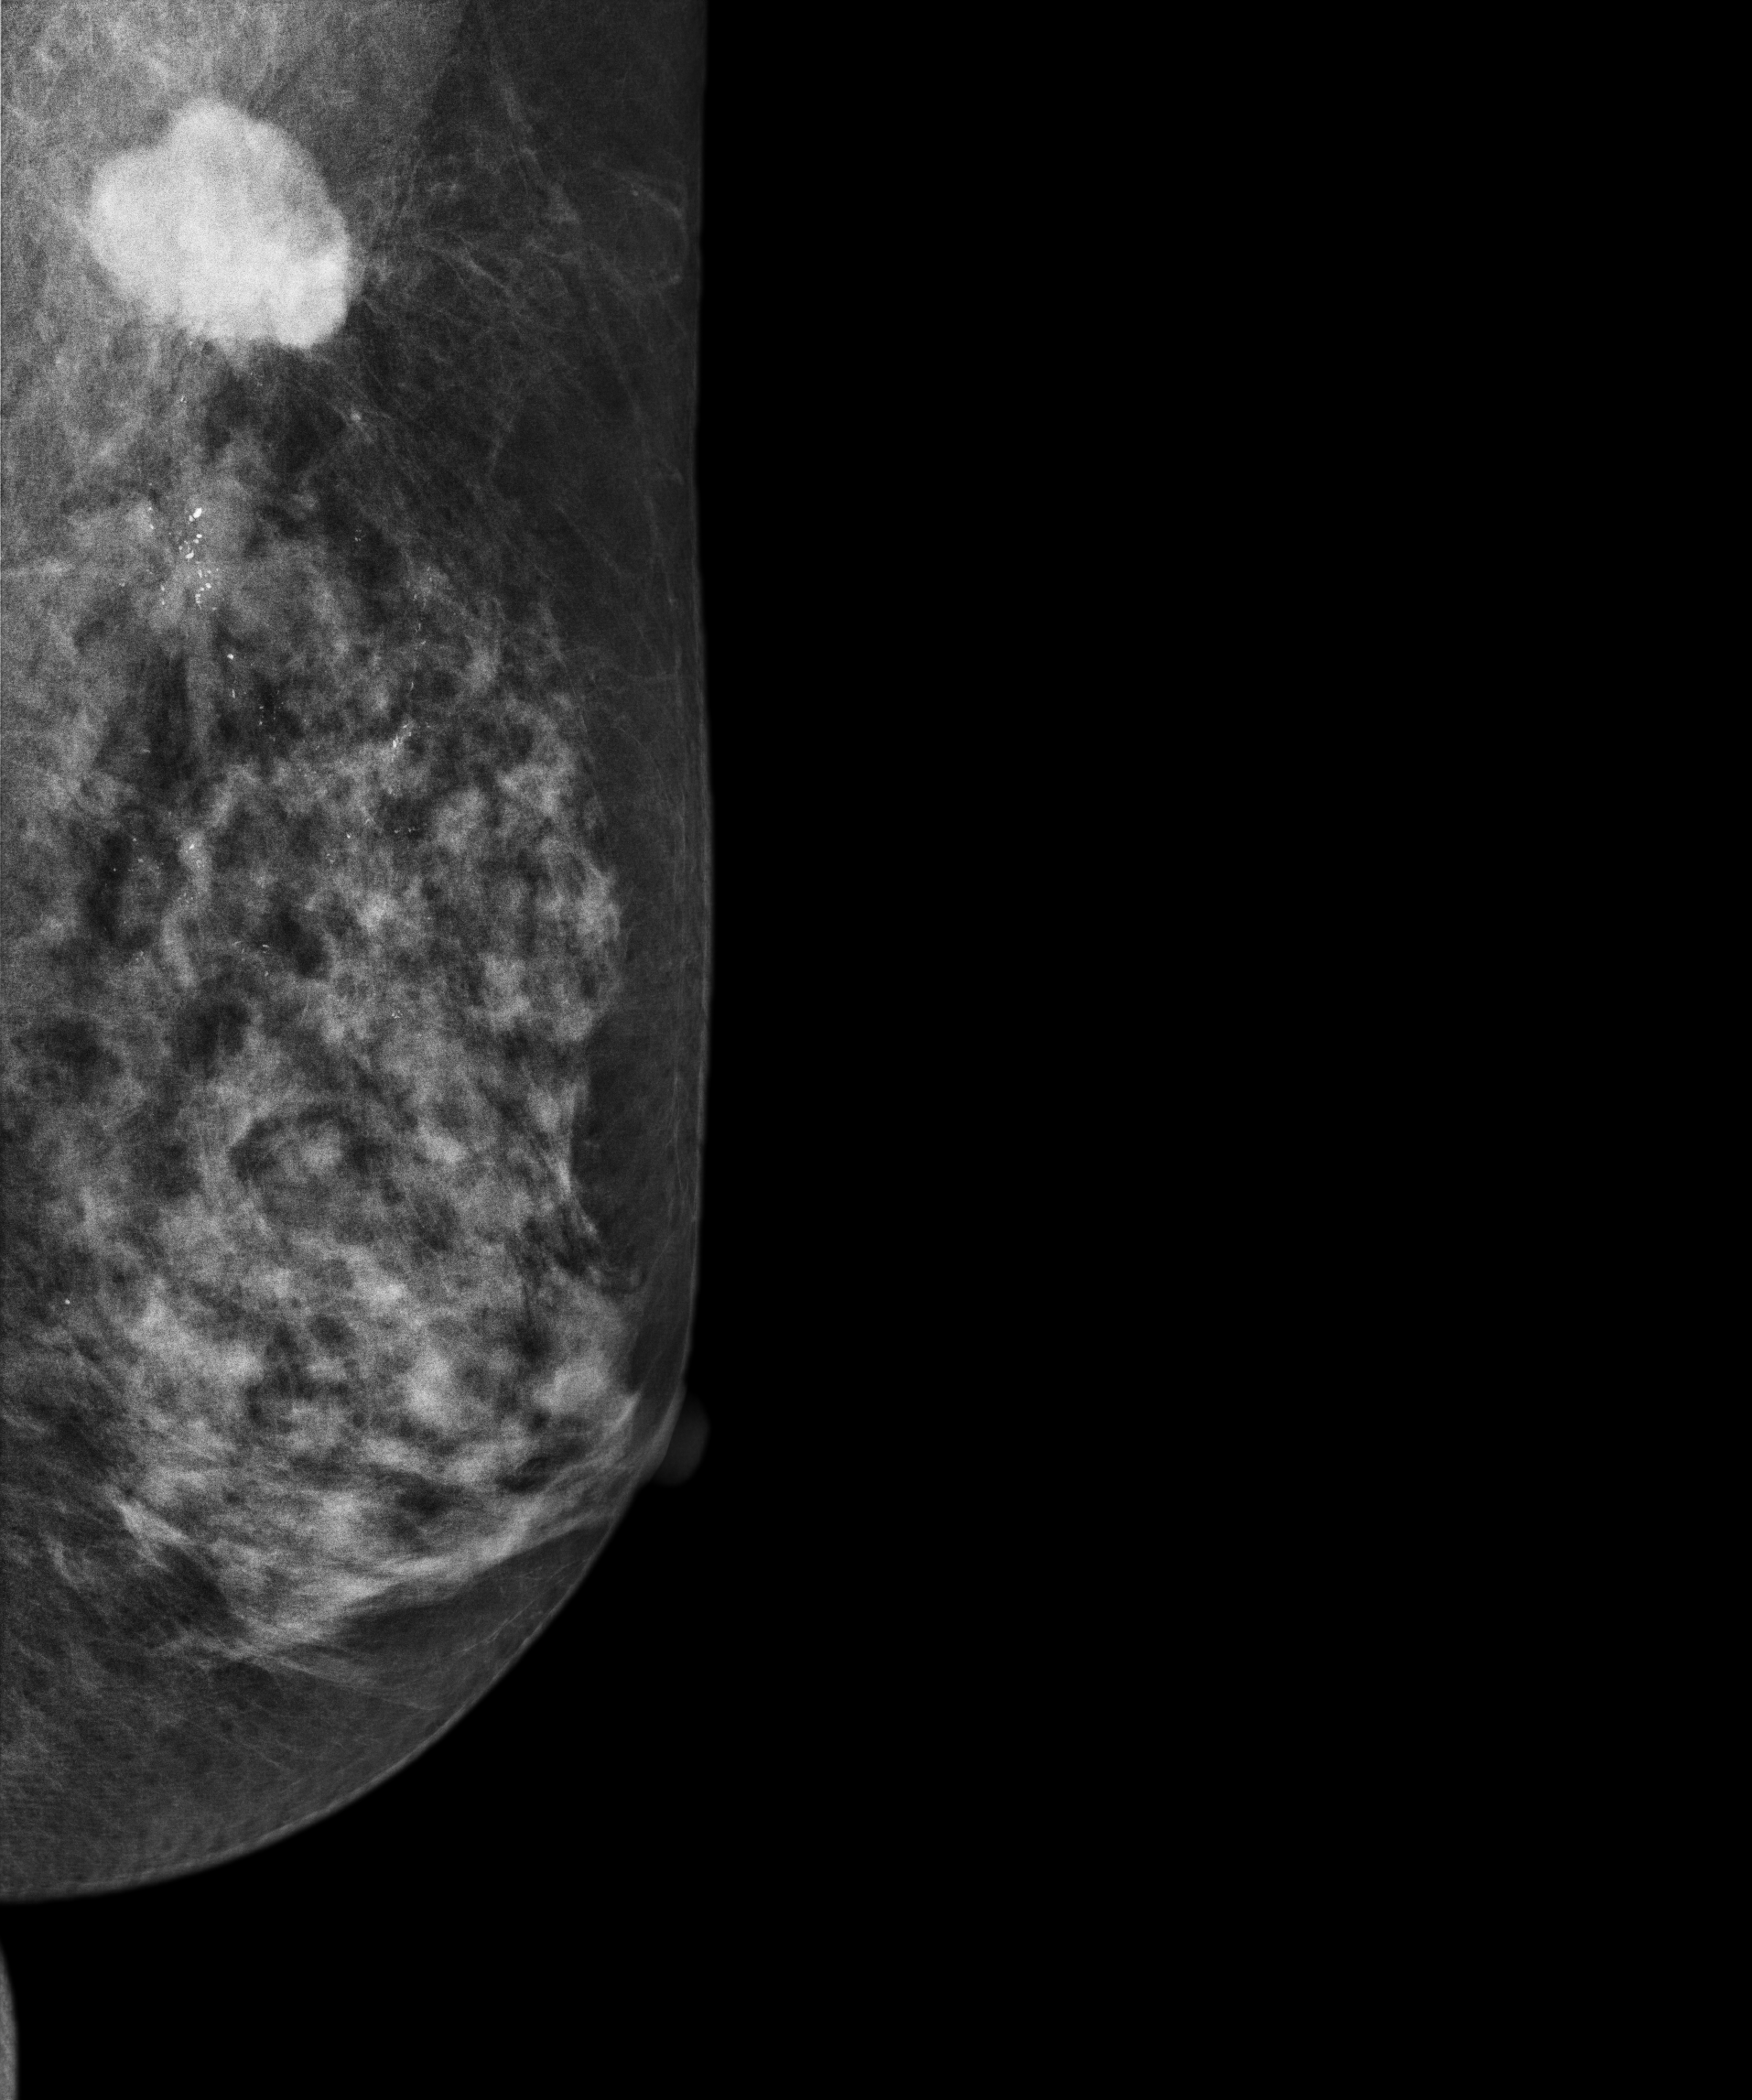
Medio-lateral oblique mammogram of the left breast. 67 y/o patient.
This breast has calcifications, biopsy-proven malignant. Molecular subtype: luminal B.